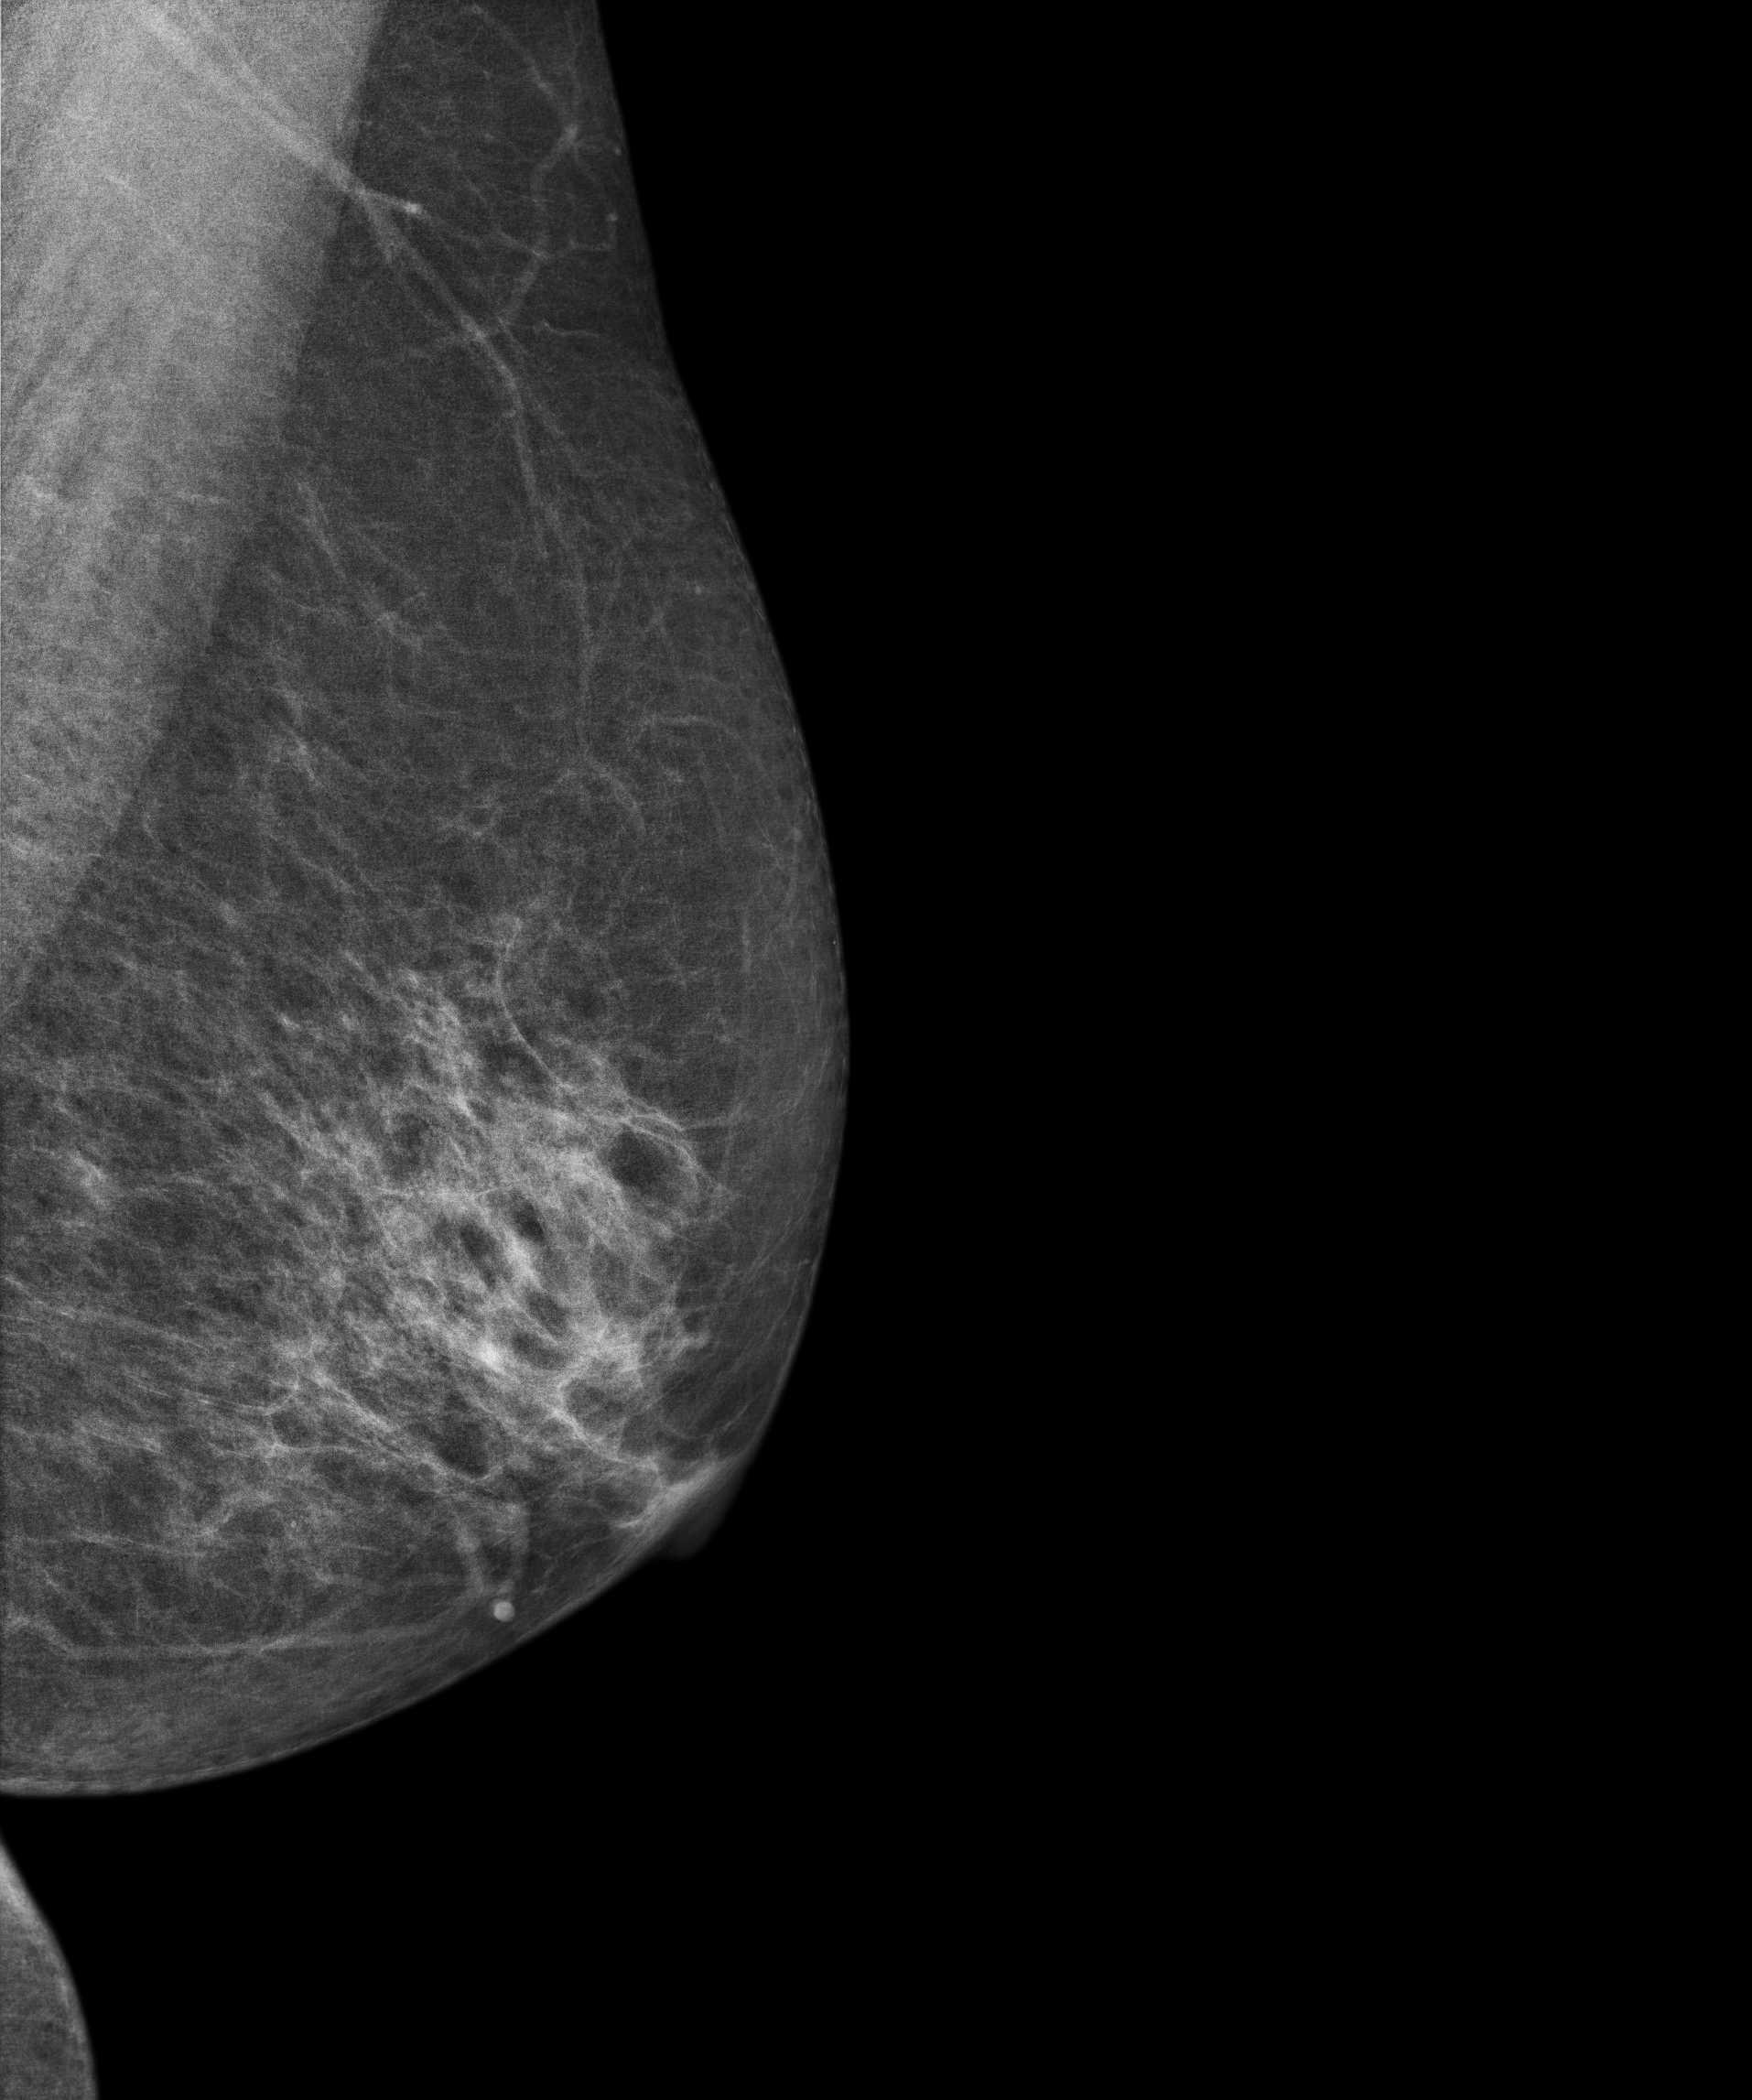
Medio-lateral oblique mammogram of the left breast. 77-year-old patient.
Contralateral breast — no documented abnormality on this side.